Digital mammography. Left breast, CC projection. Patient age 52.
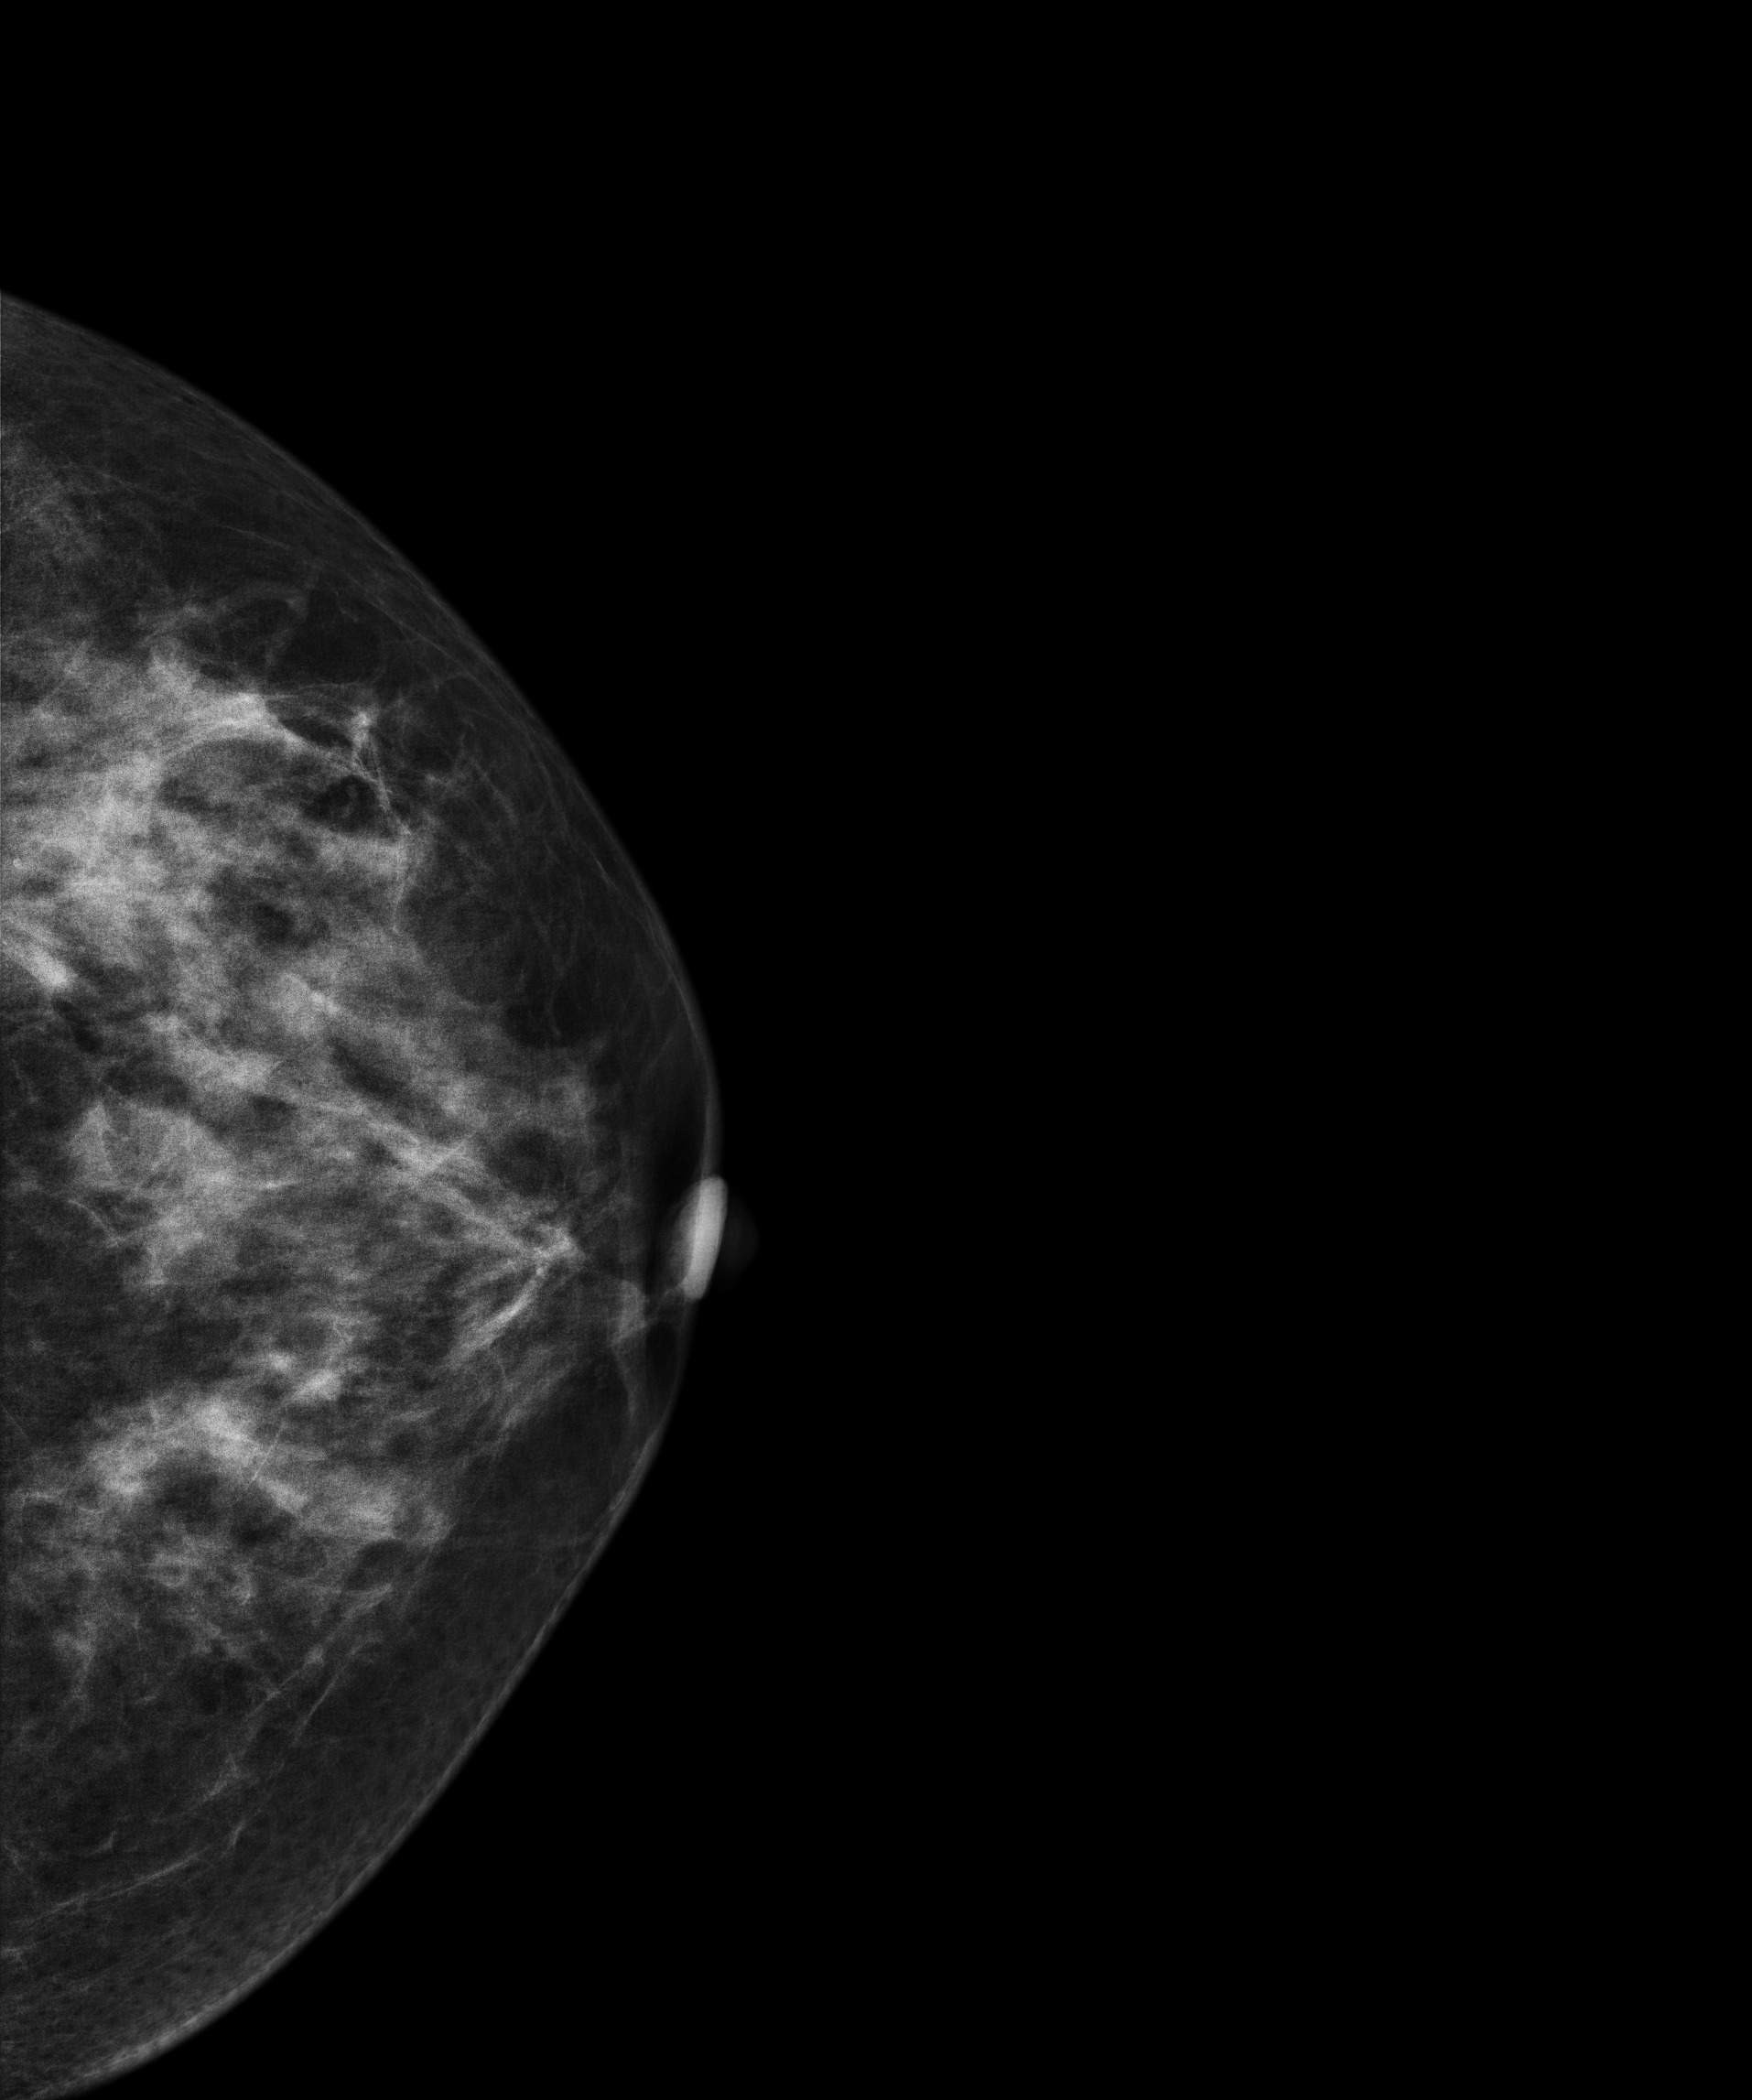
This breast has a mass, histologically confirmed malignant. Molecular subtype: luminal B.